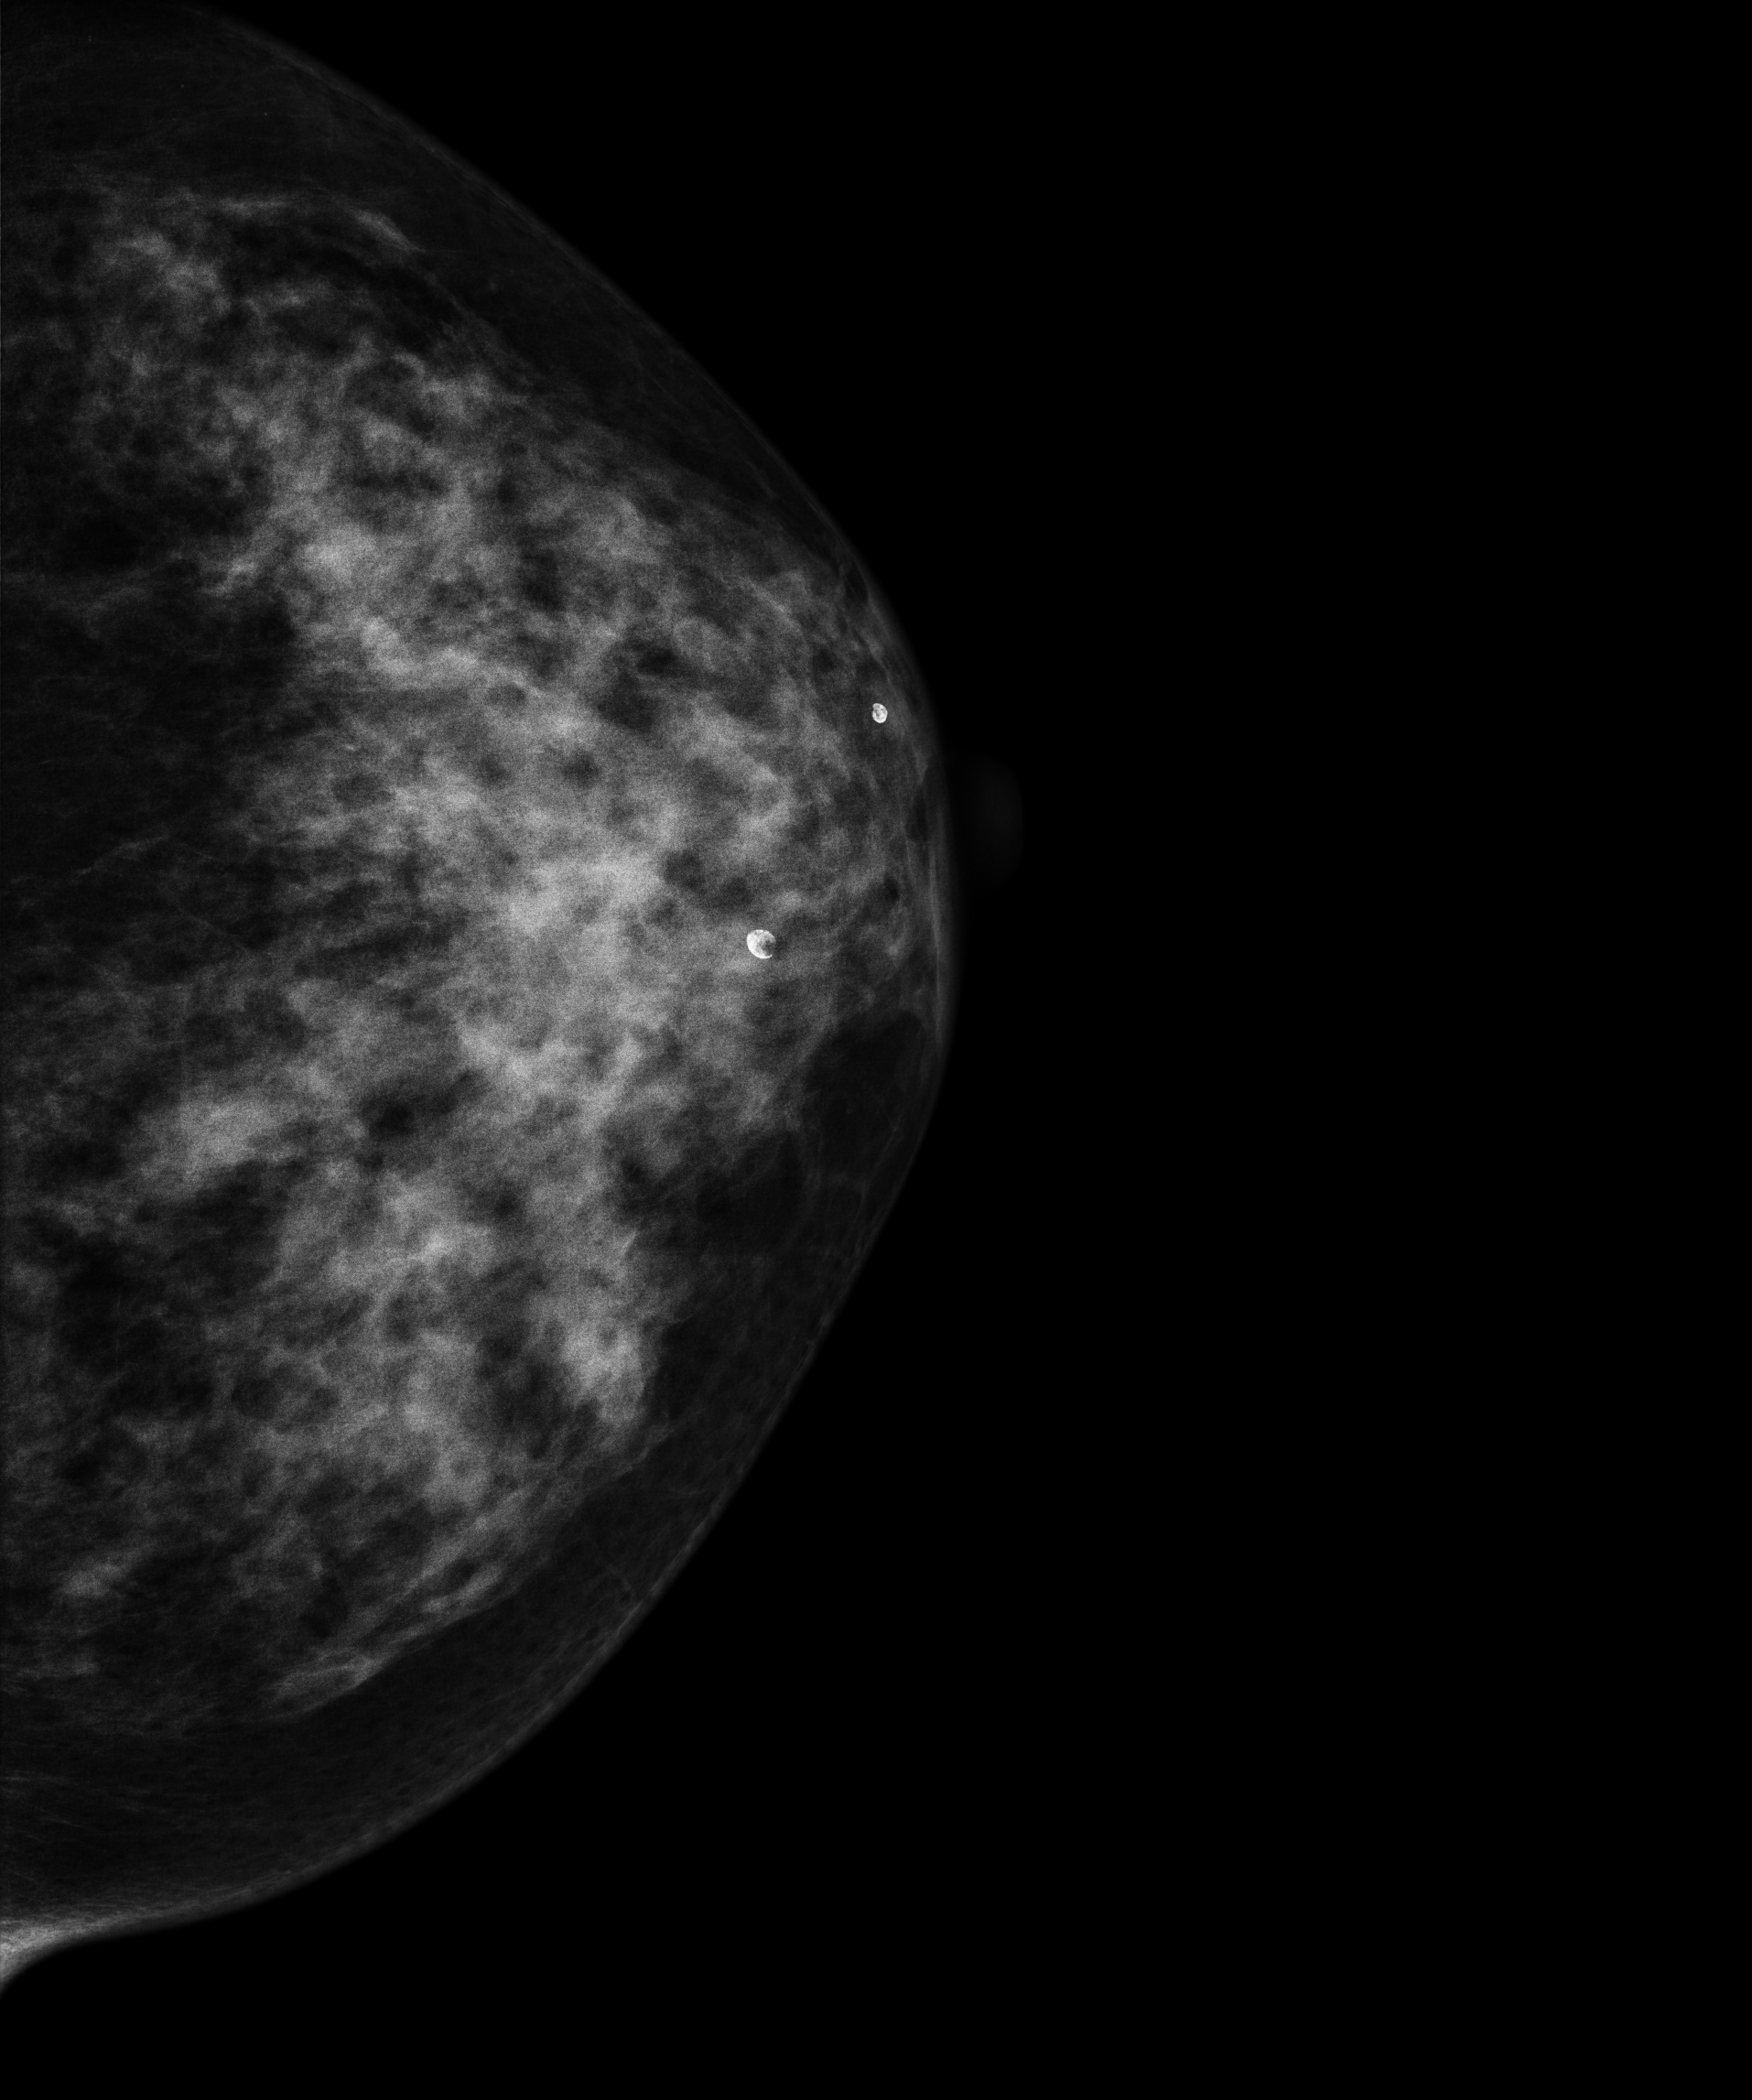
Left-breast mammogram, cranio-caudal. 55-year-old patient.
Contralateral breast — no documented abnormality on this side.